Mammogram — right cranio-caudal. 74-year-old patient.
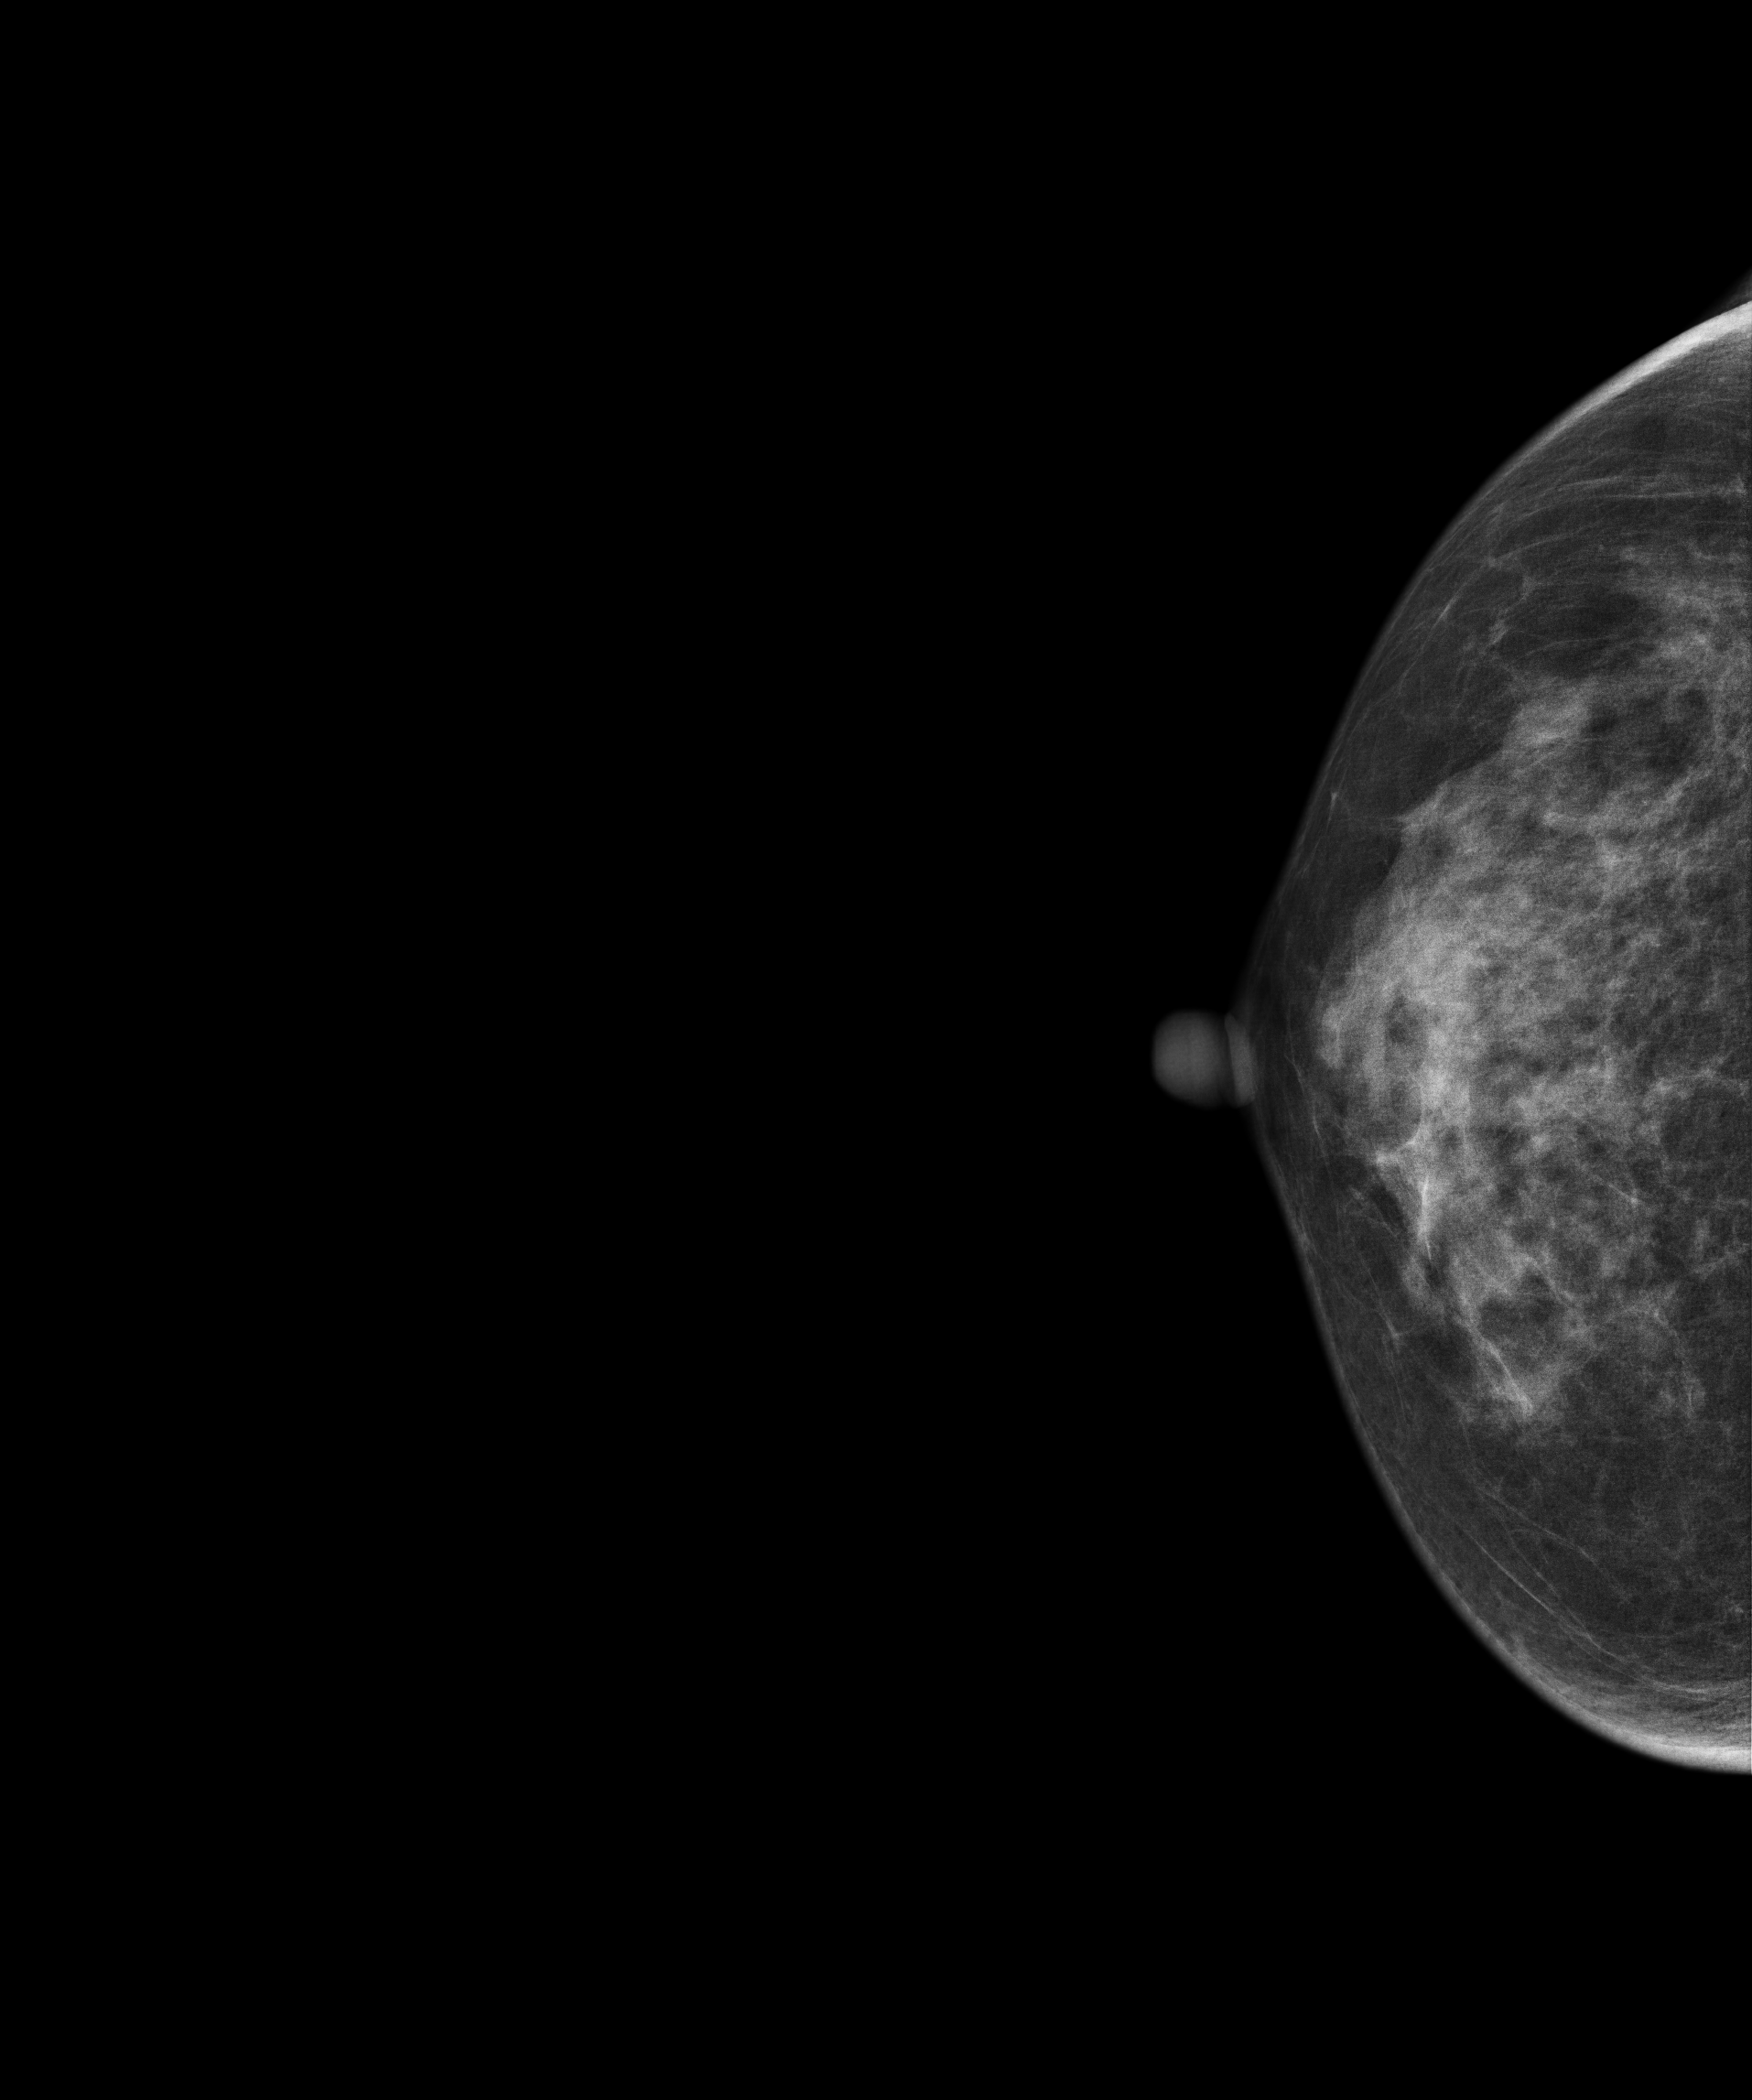
Contralateral breast — no documented abnormality on this side.